Cranio-caudal mammogram of the right breast. Patient age 47.
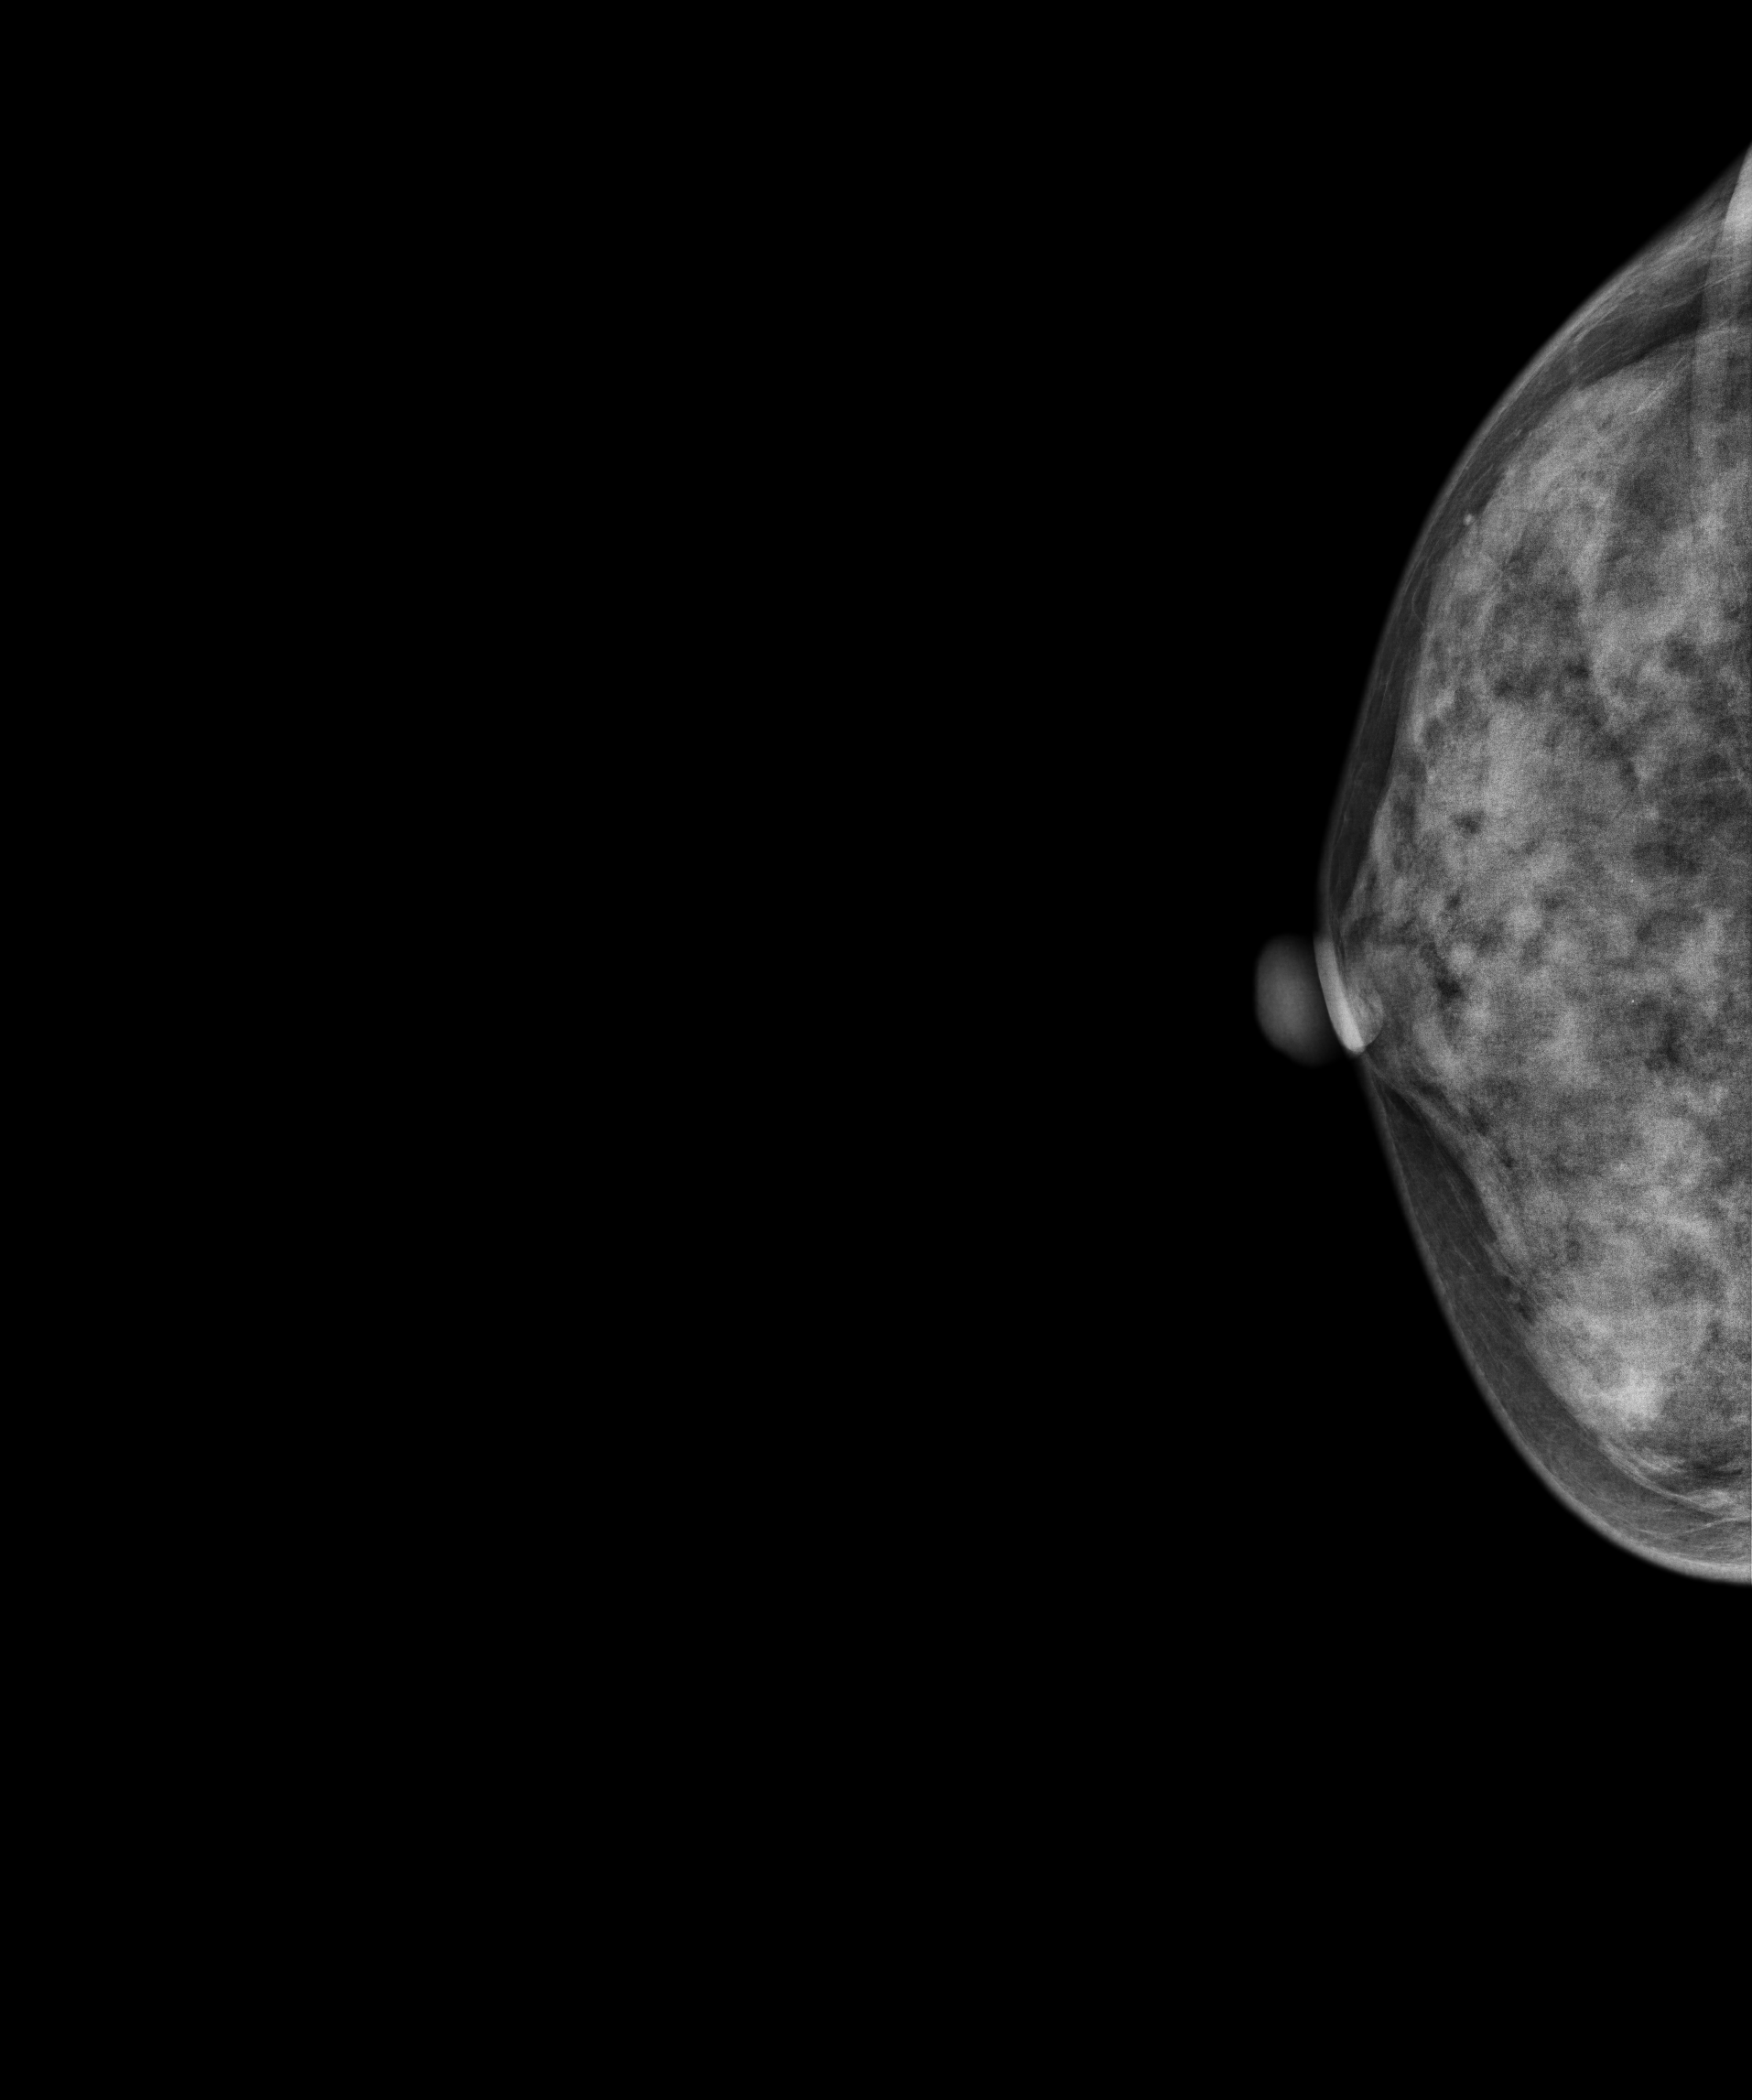
Contralateral breast — no documented abnormality on this side.